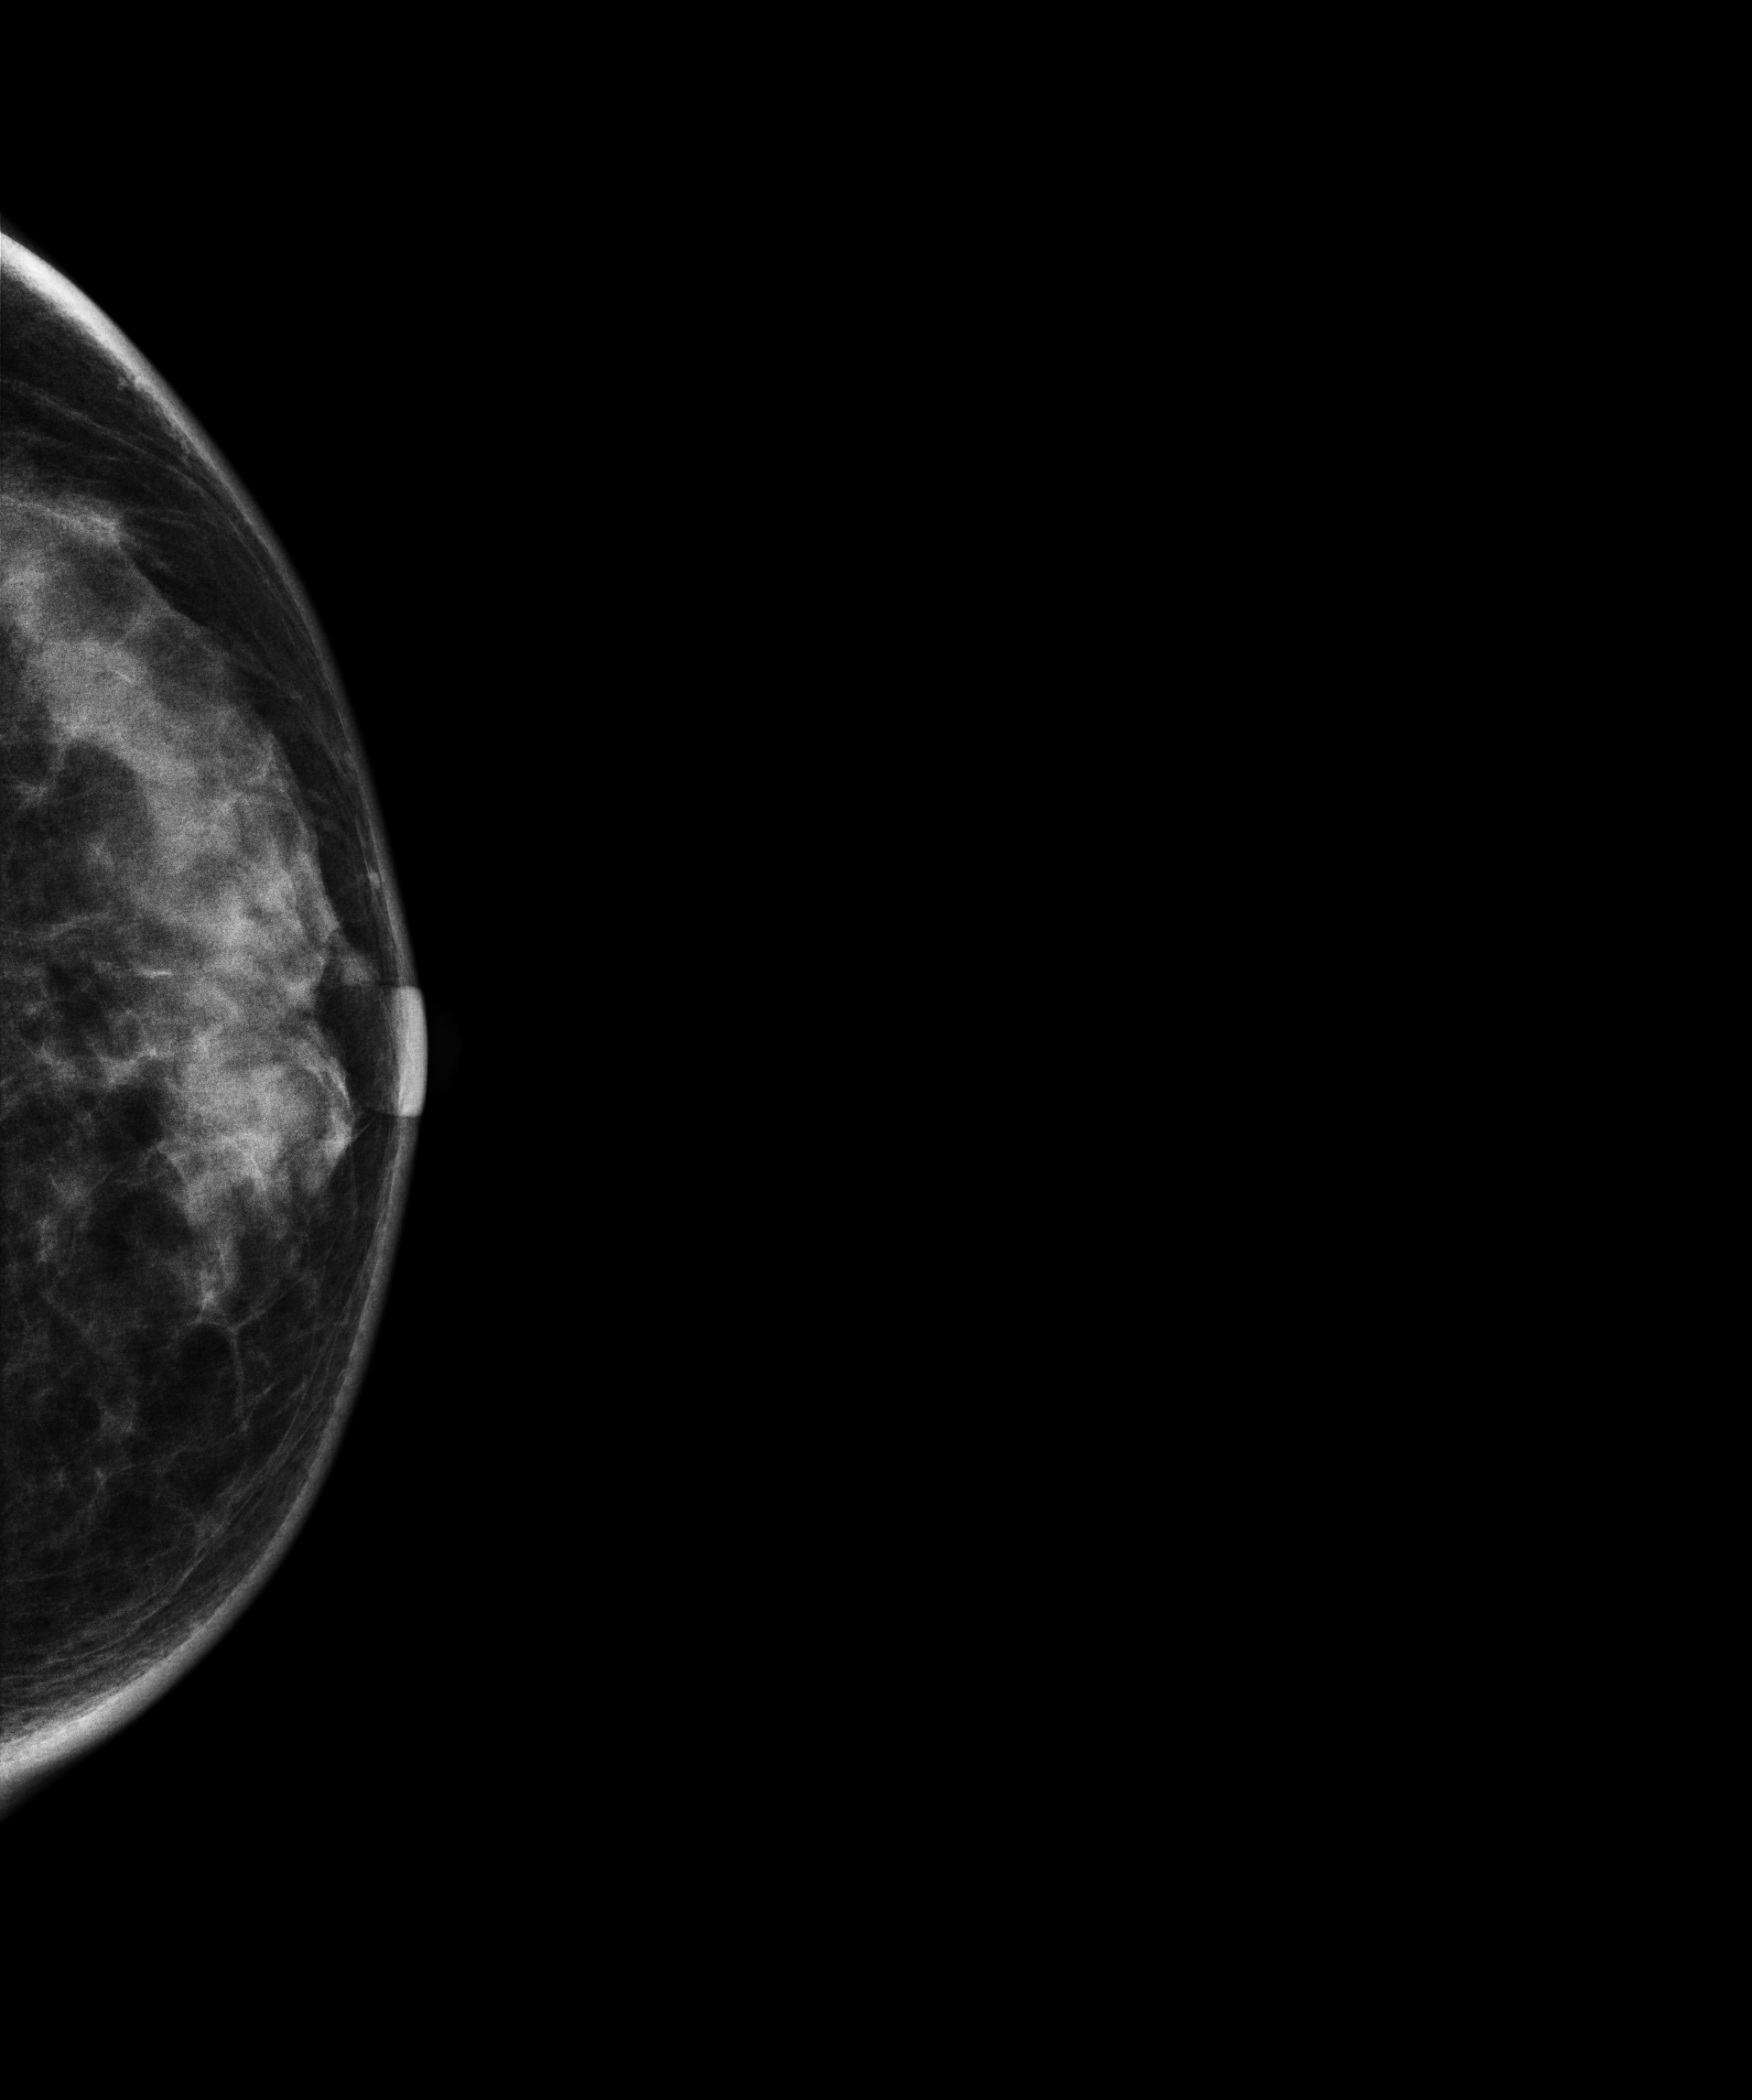
CC mammogram of the left breast. Patient age 39.
This breast has a mass, pathology-confirmed benign.